Left-breast mammogram, MLO. 87-year-old patient.
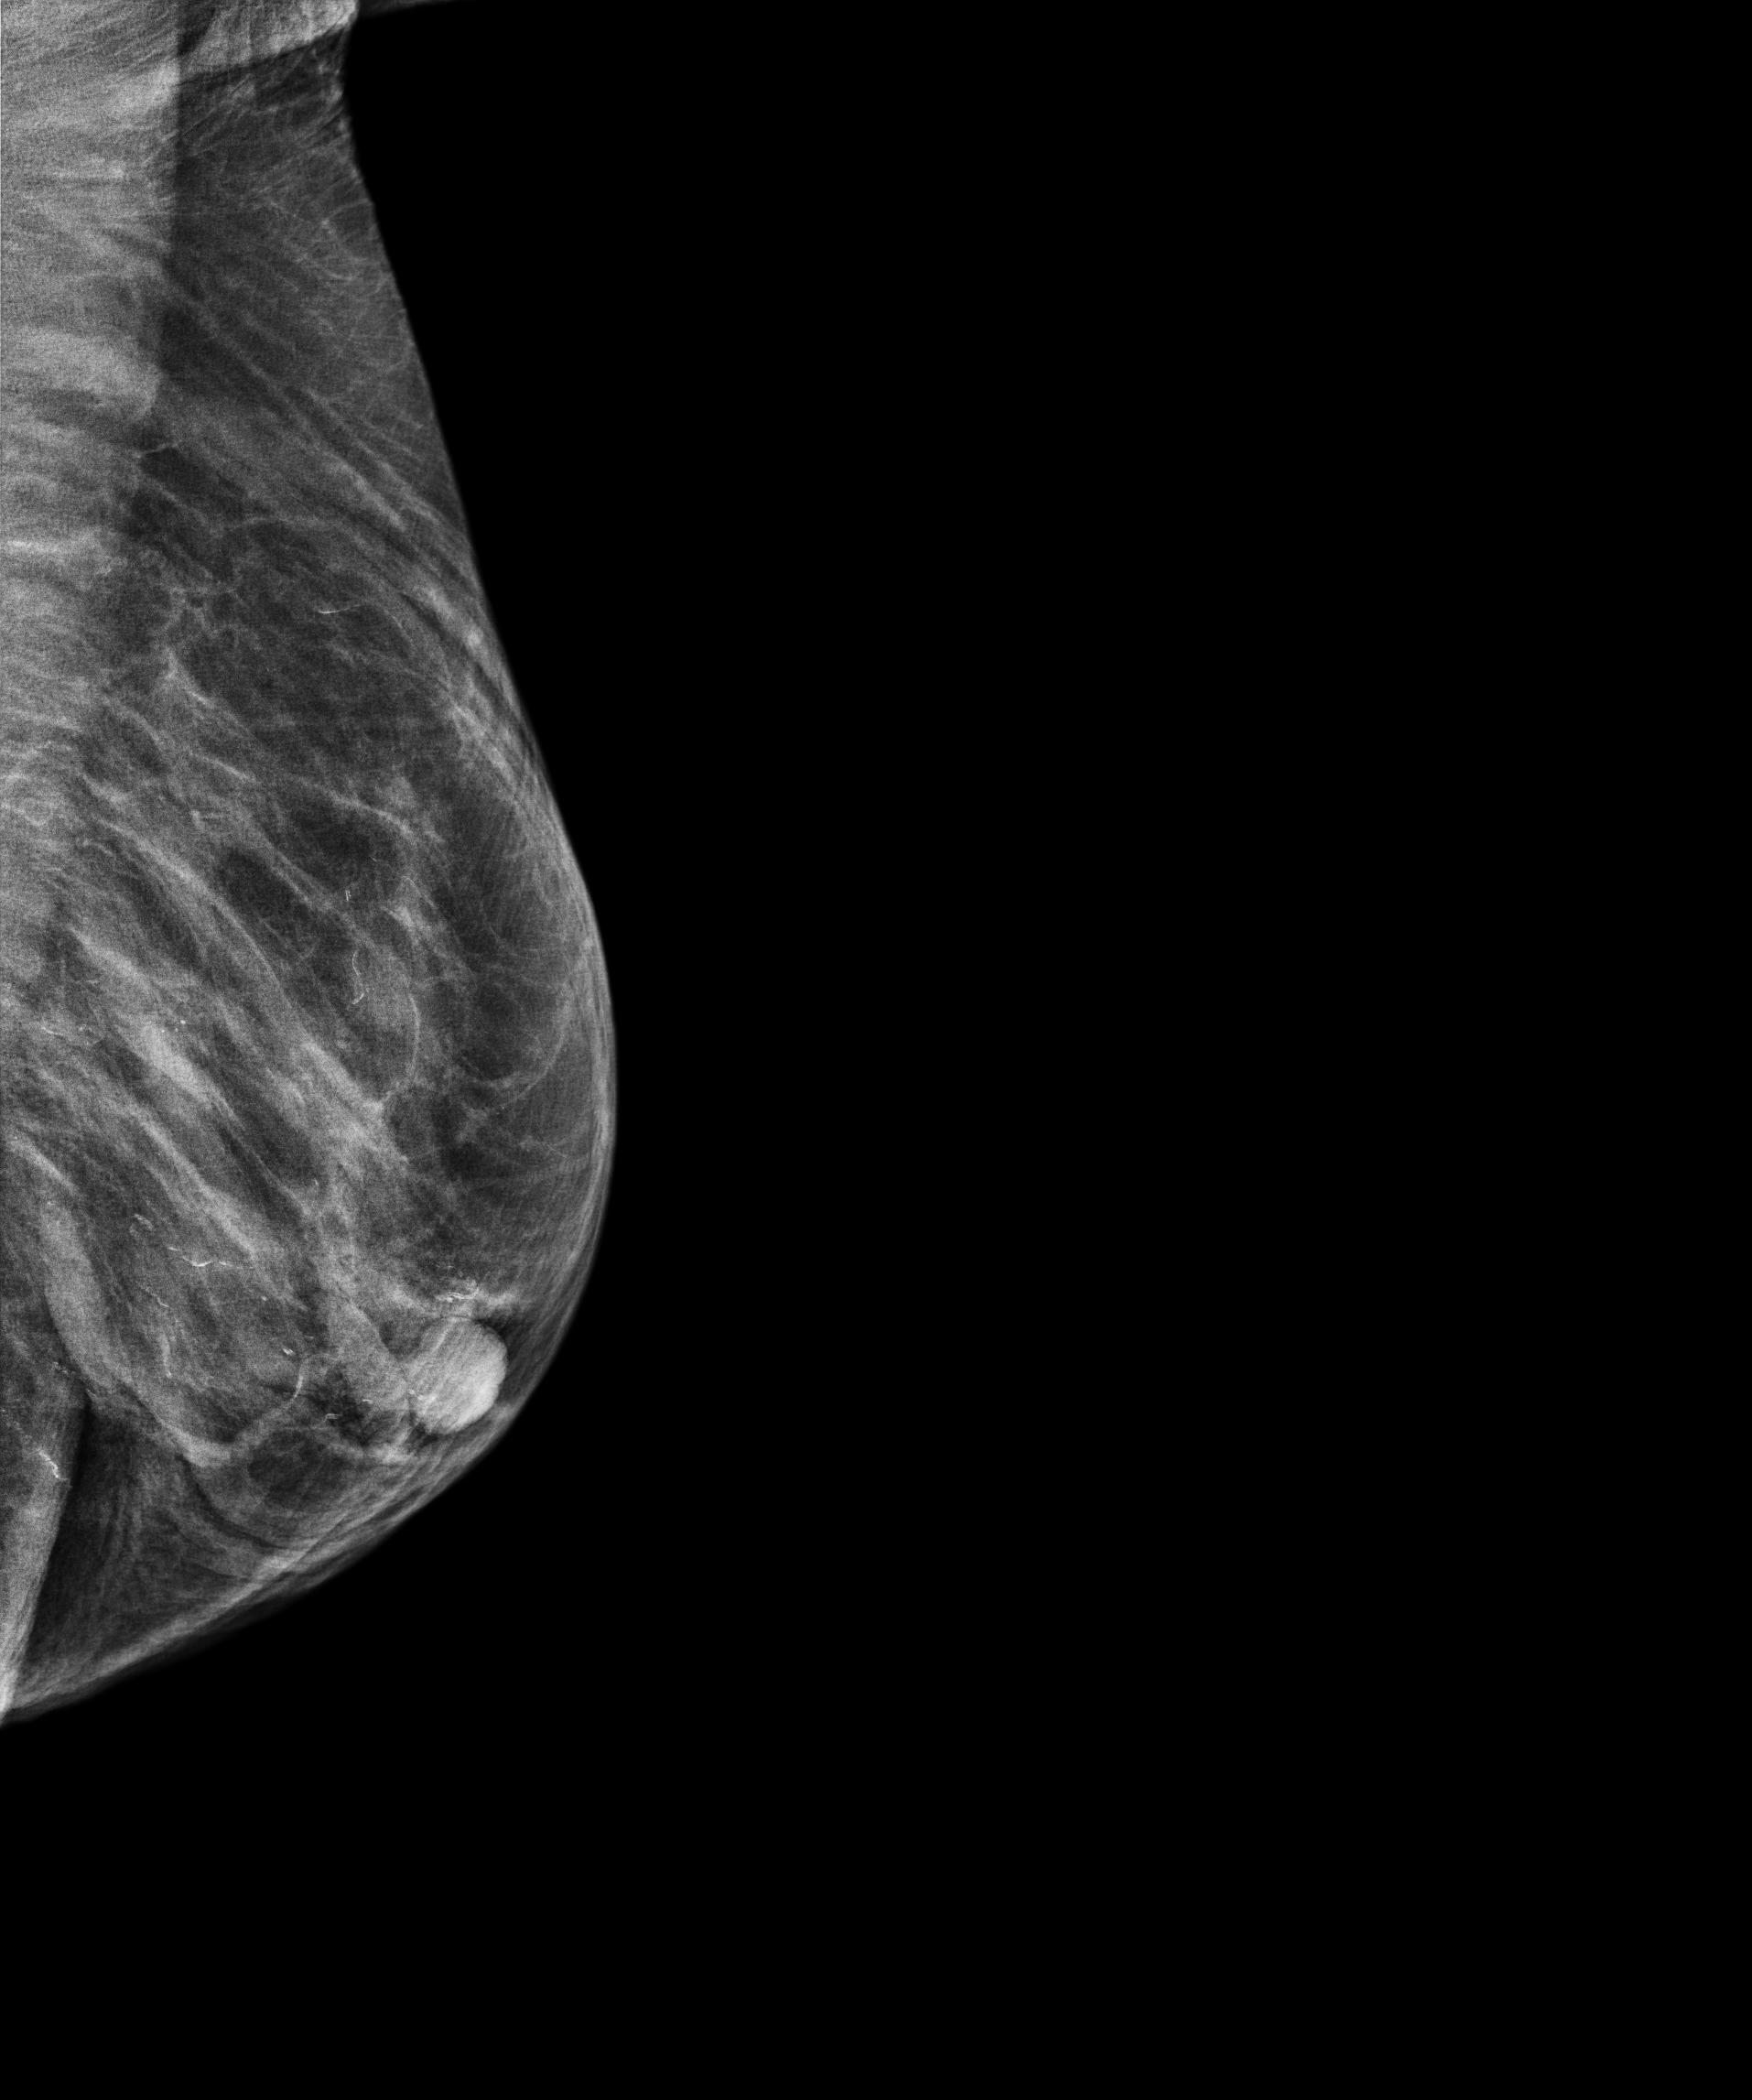
Contralateral breast — no documented abnormality on this side.